Left-breast mammogram, CC. 45-year-old patient.
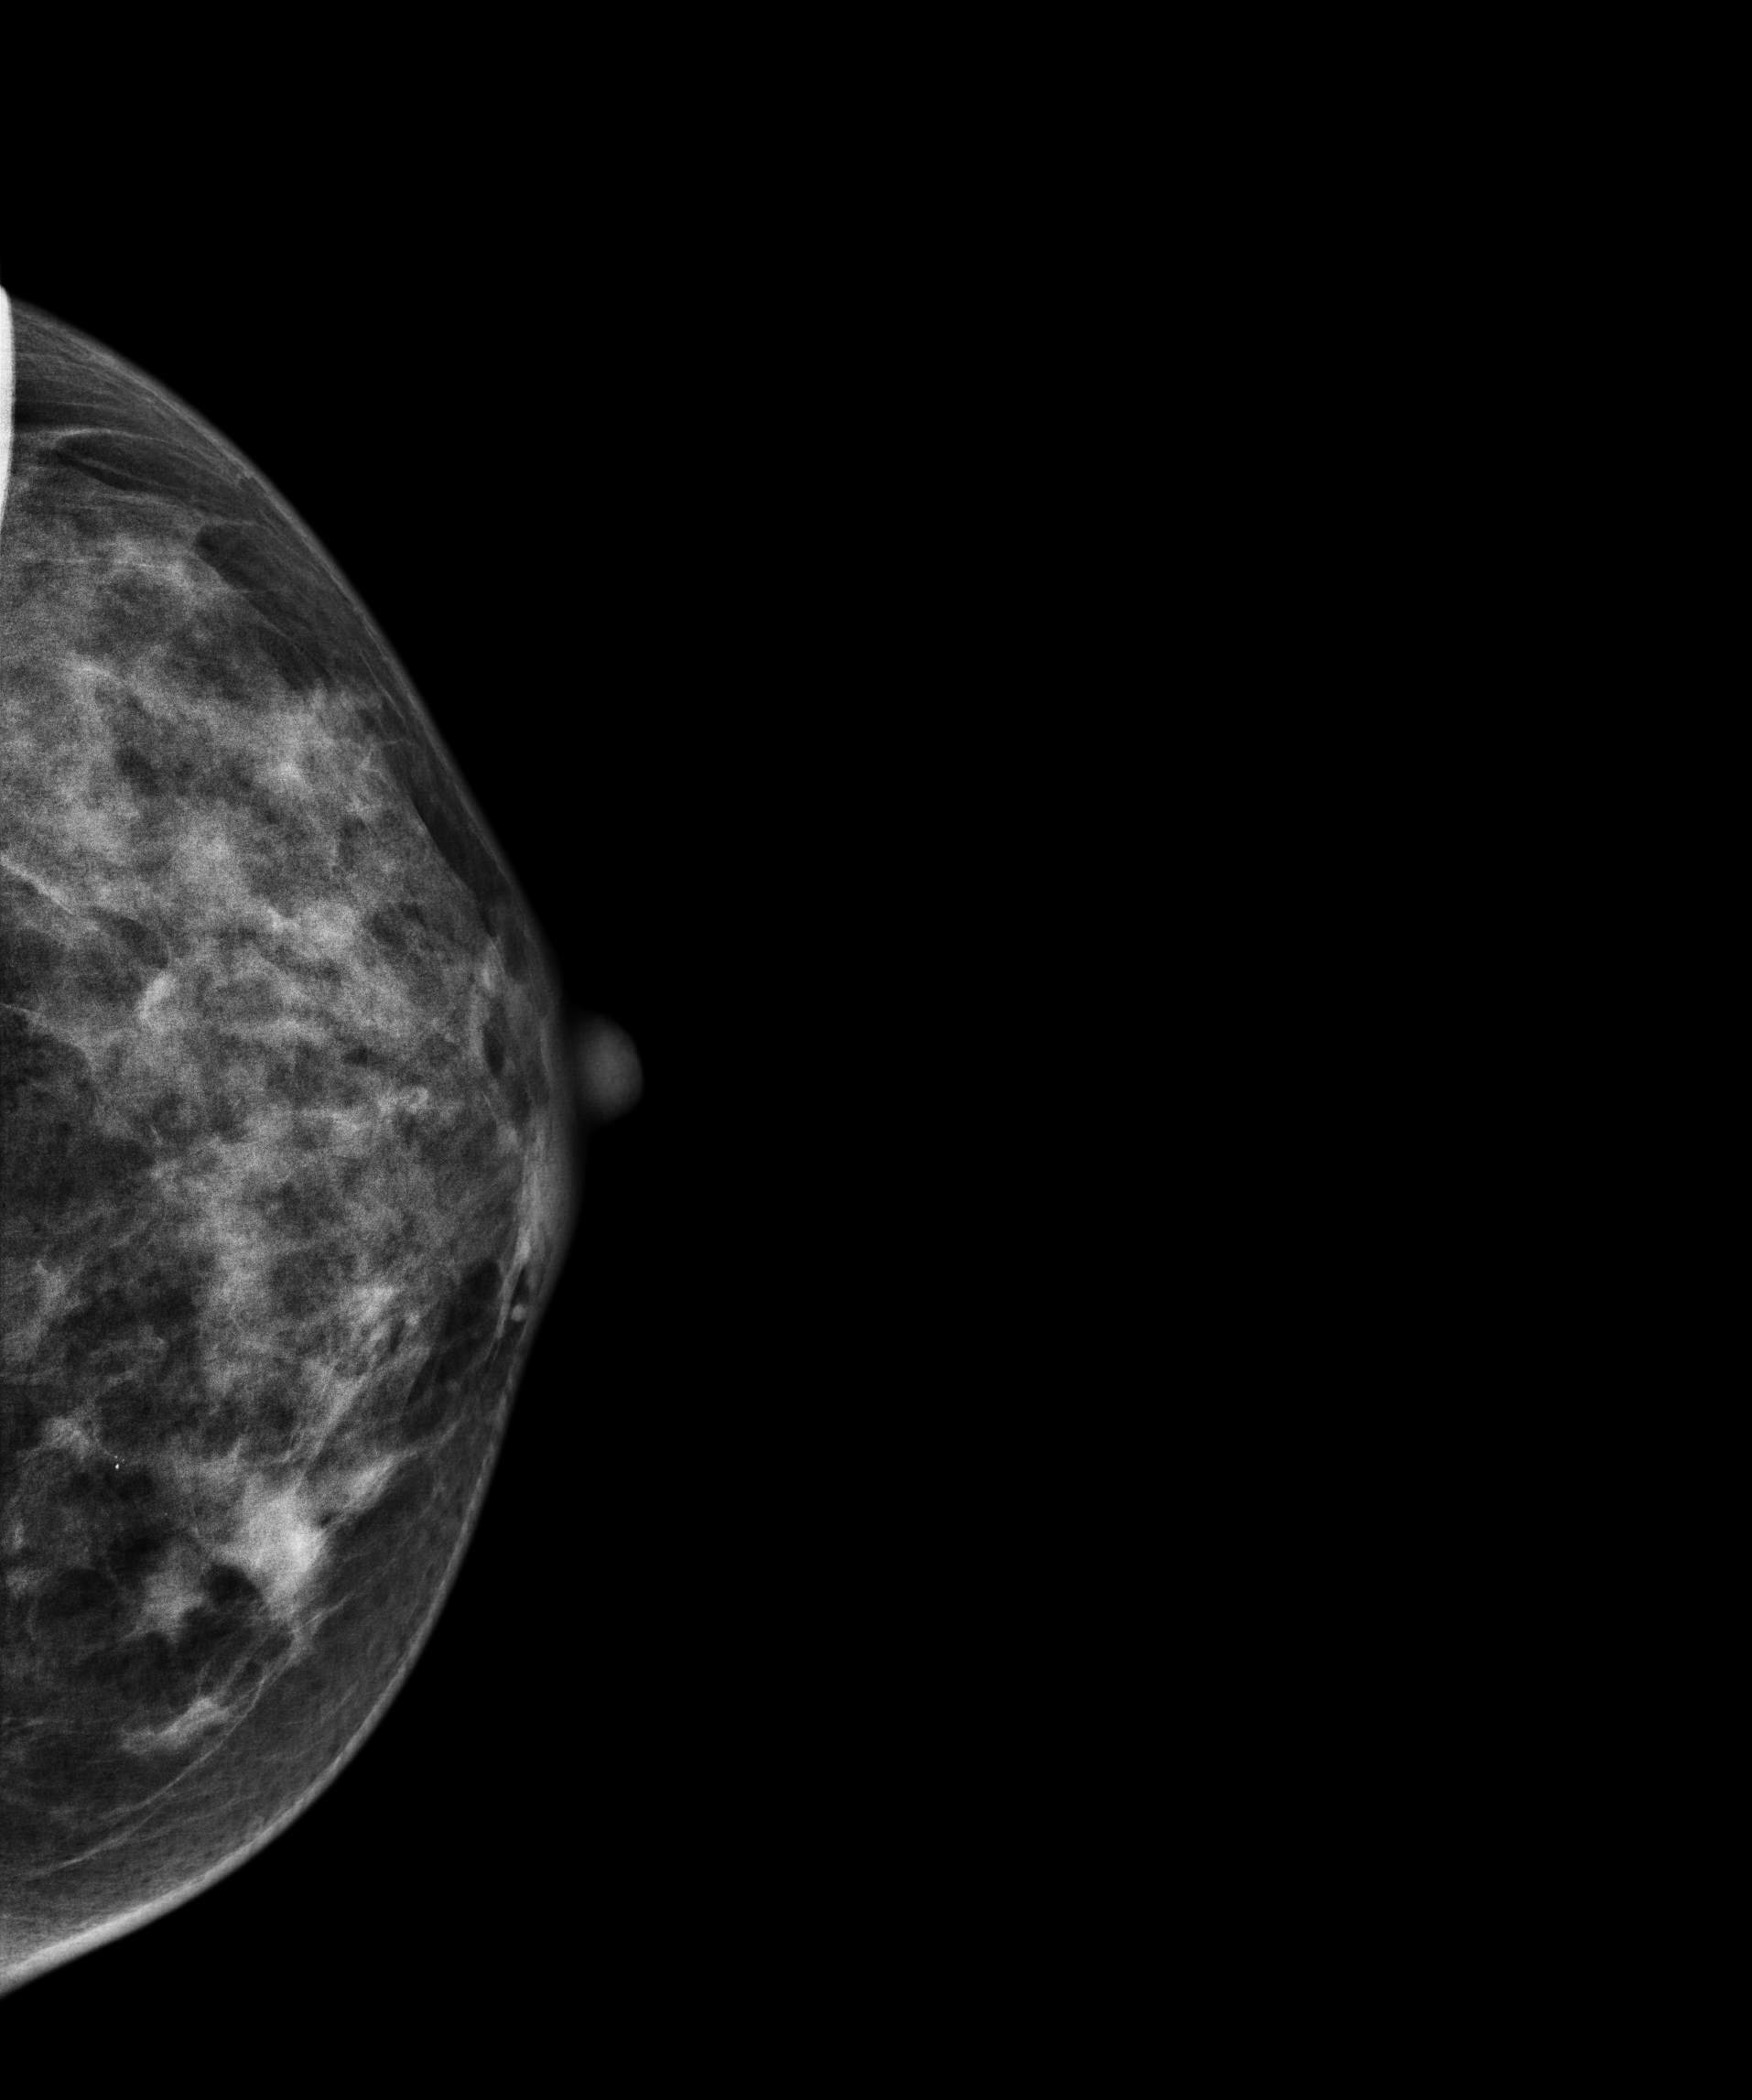
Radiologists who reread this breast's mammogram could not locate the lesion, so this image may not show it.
This breast has a mass and calcifications, pathology-confirmed malignant.